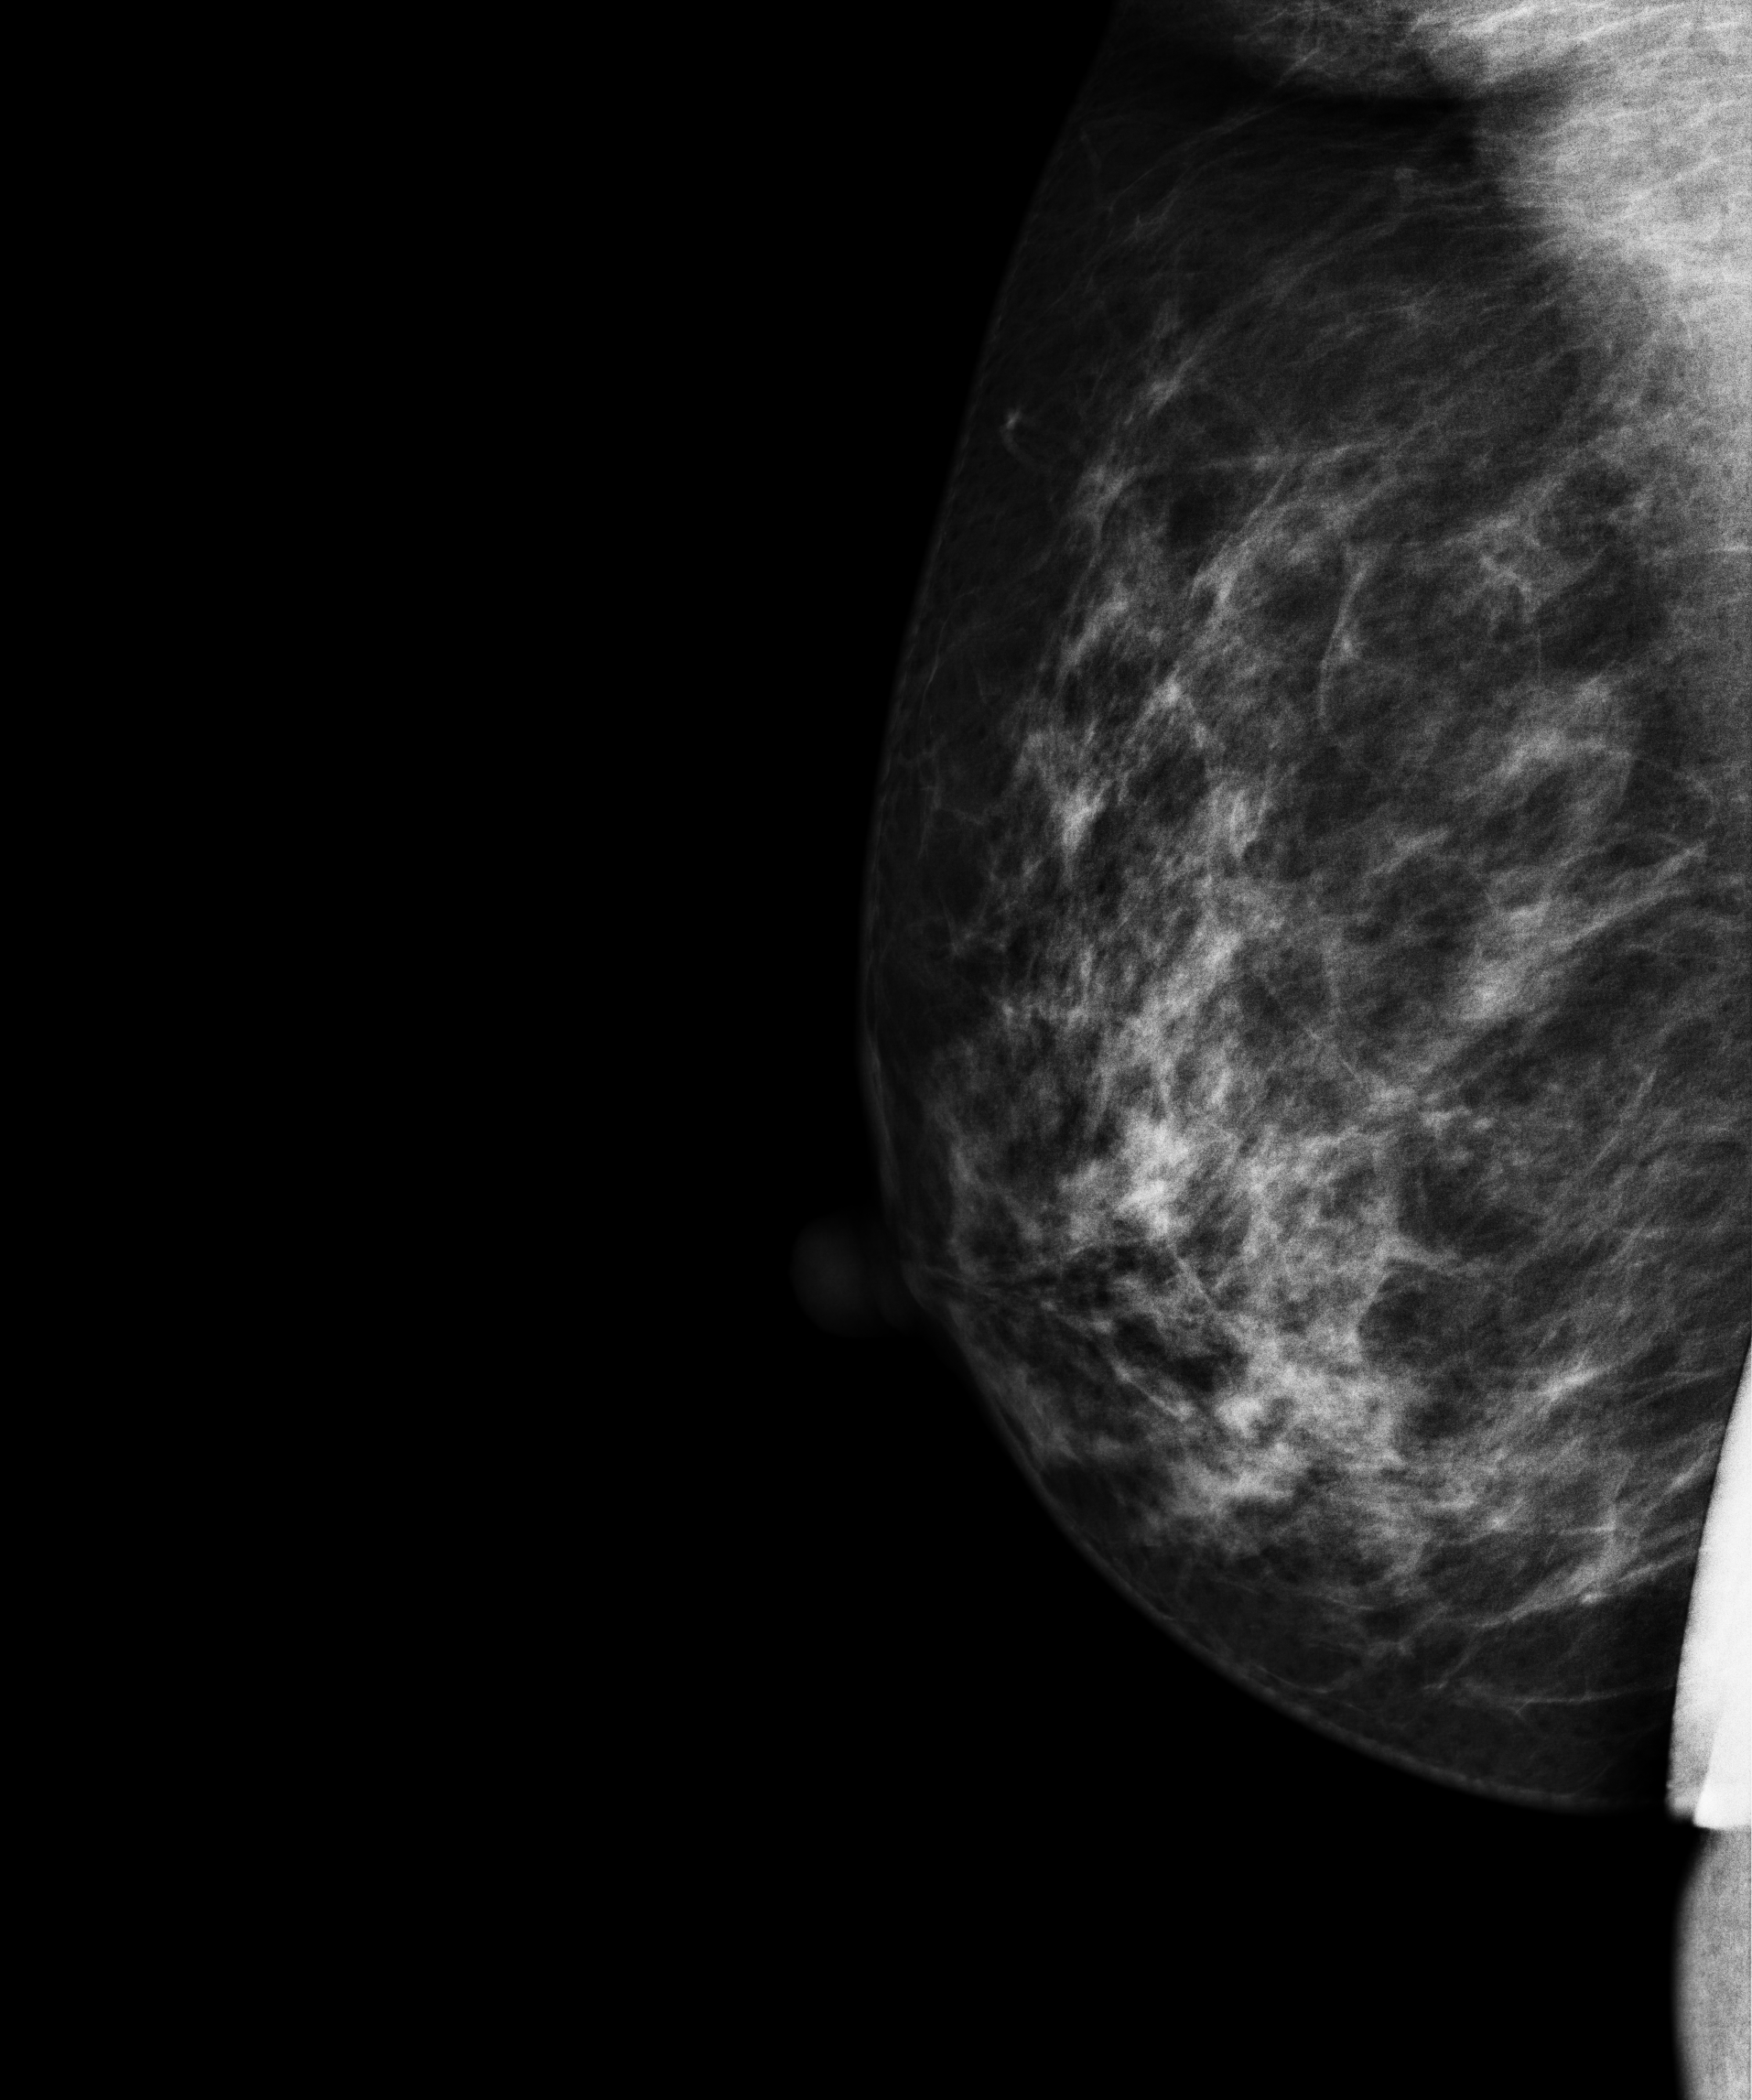
Digital mammography. Right breast, medio-lateral oblique projection. 46-year-old patient.
Contralateral breast — no documented abnormality on this side.